CC mammogram of the right breast. 42 y/o patient.
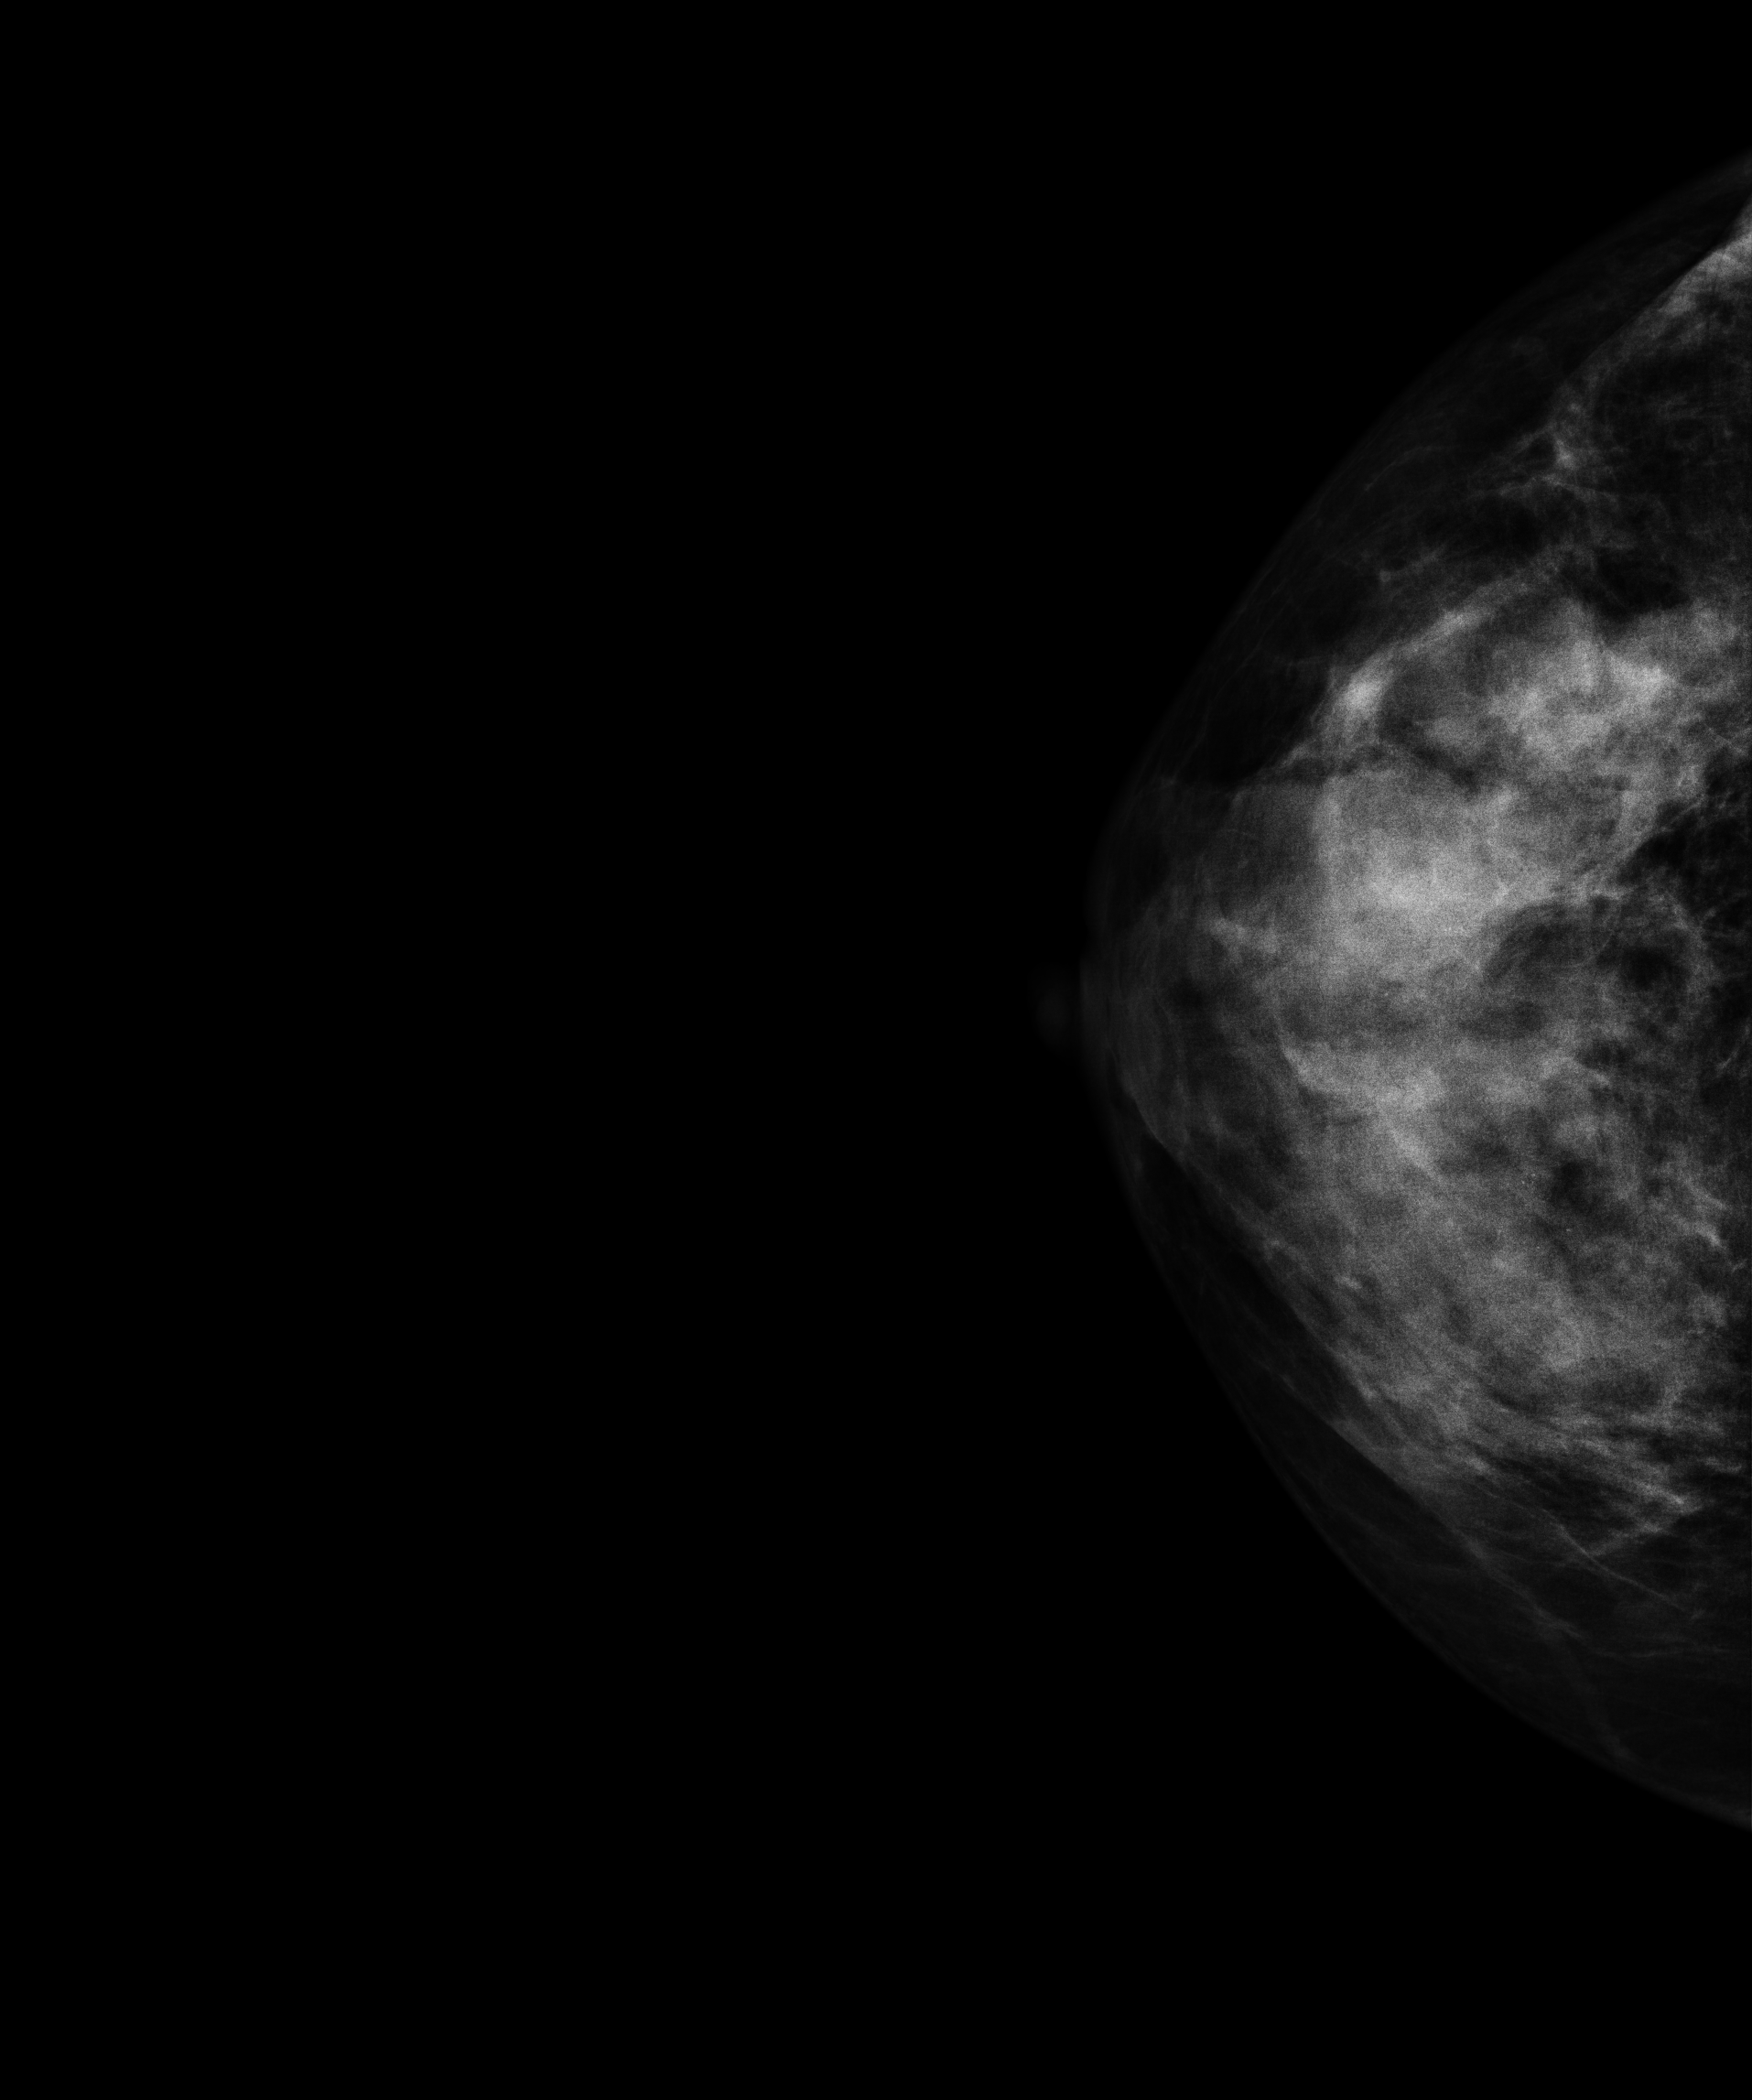
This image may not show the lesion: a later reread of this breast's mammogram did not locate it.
This breast has a mass, pathology-confirmed malignant. Molecular subtype: triple-negative.